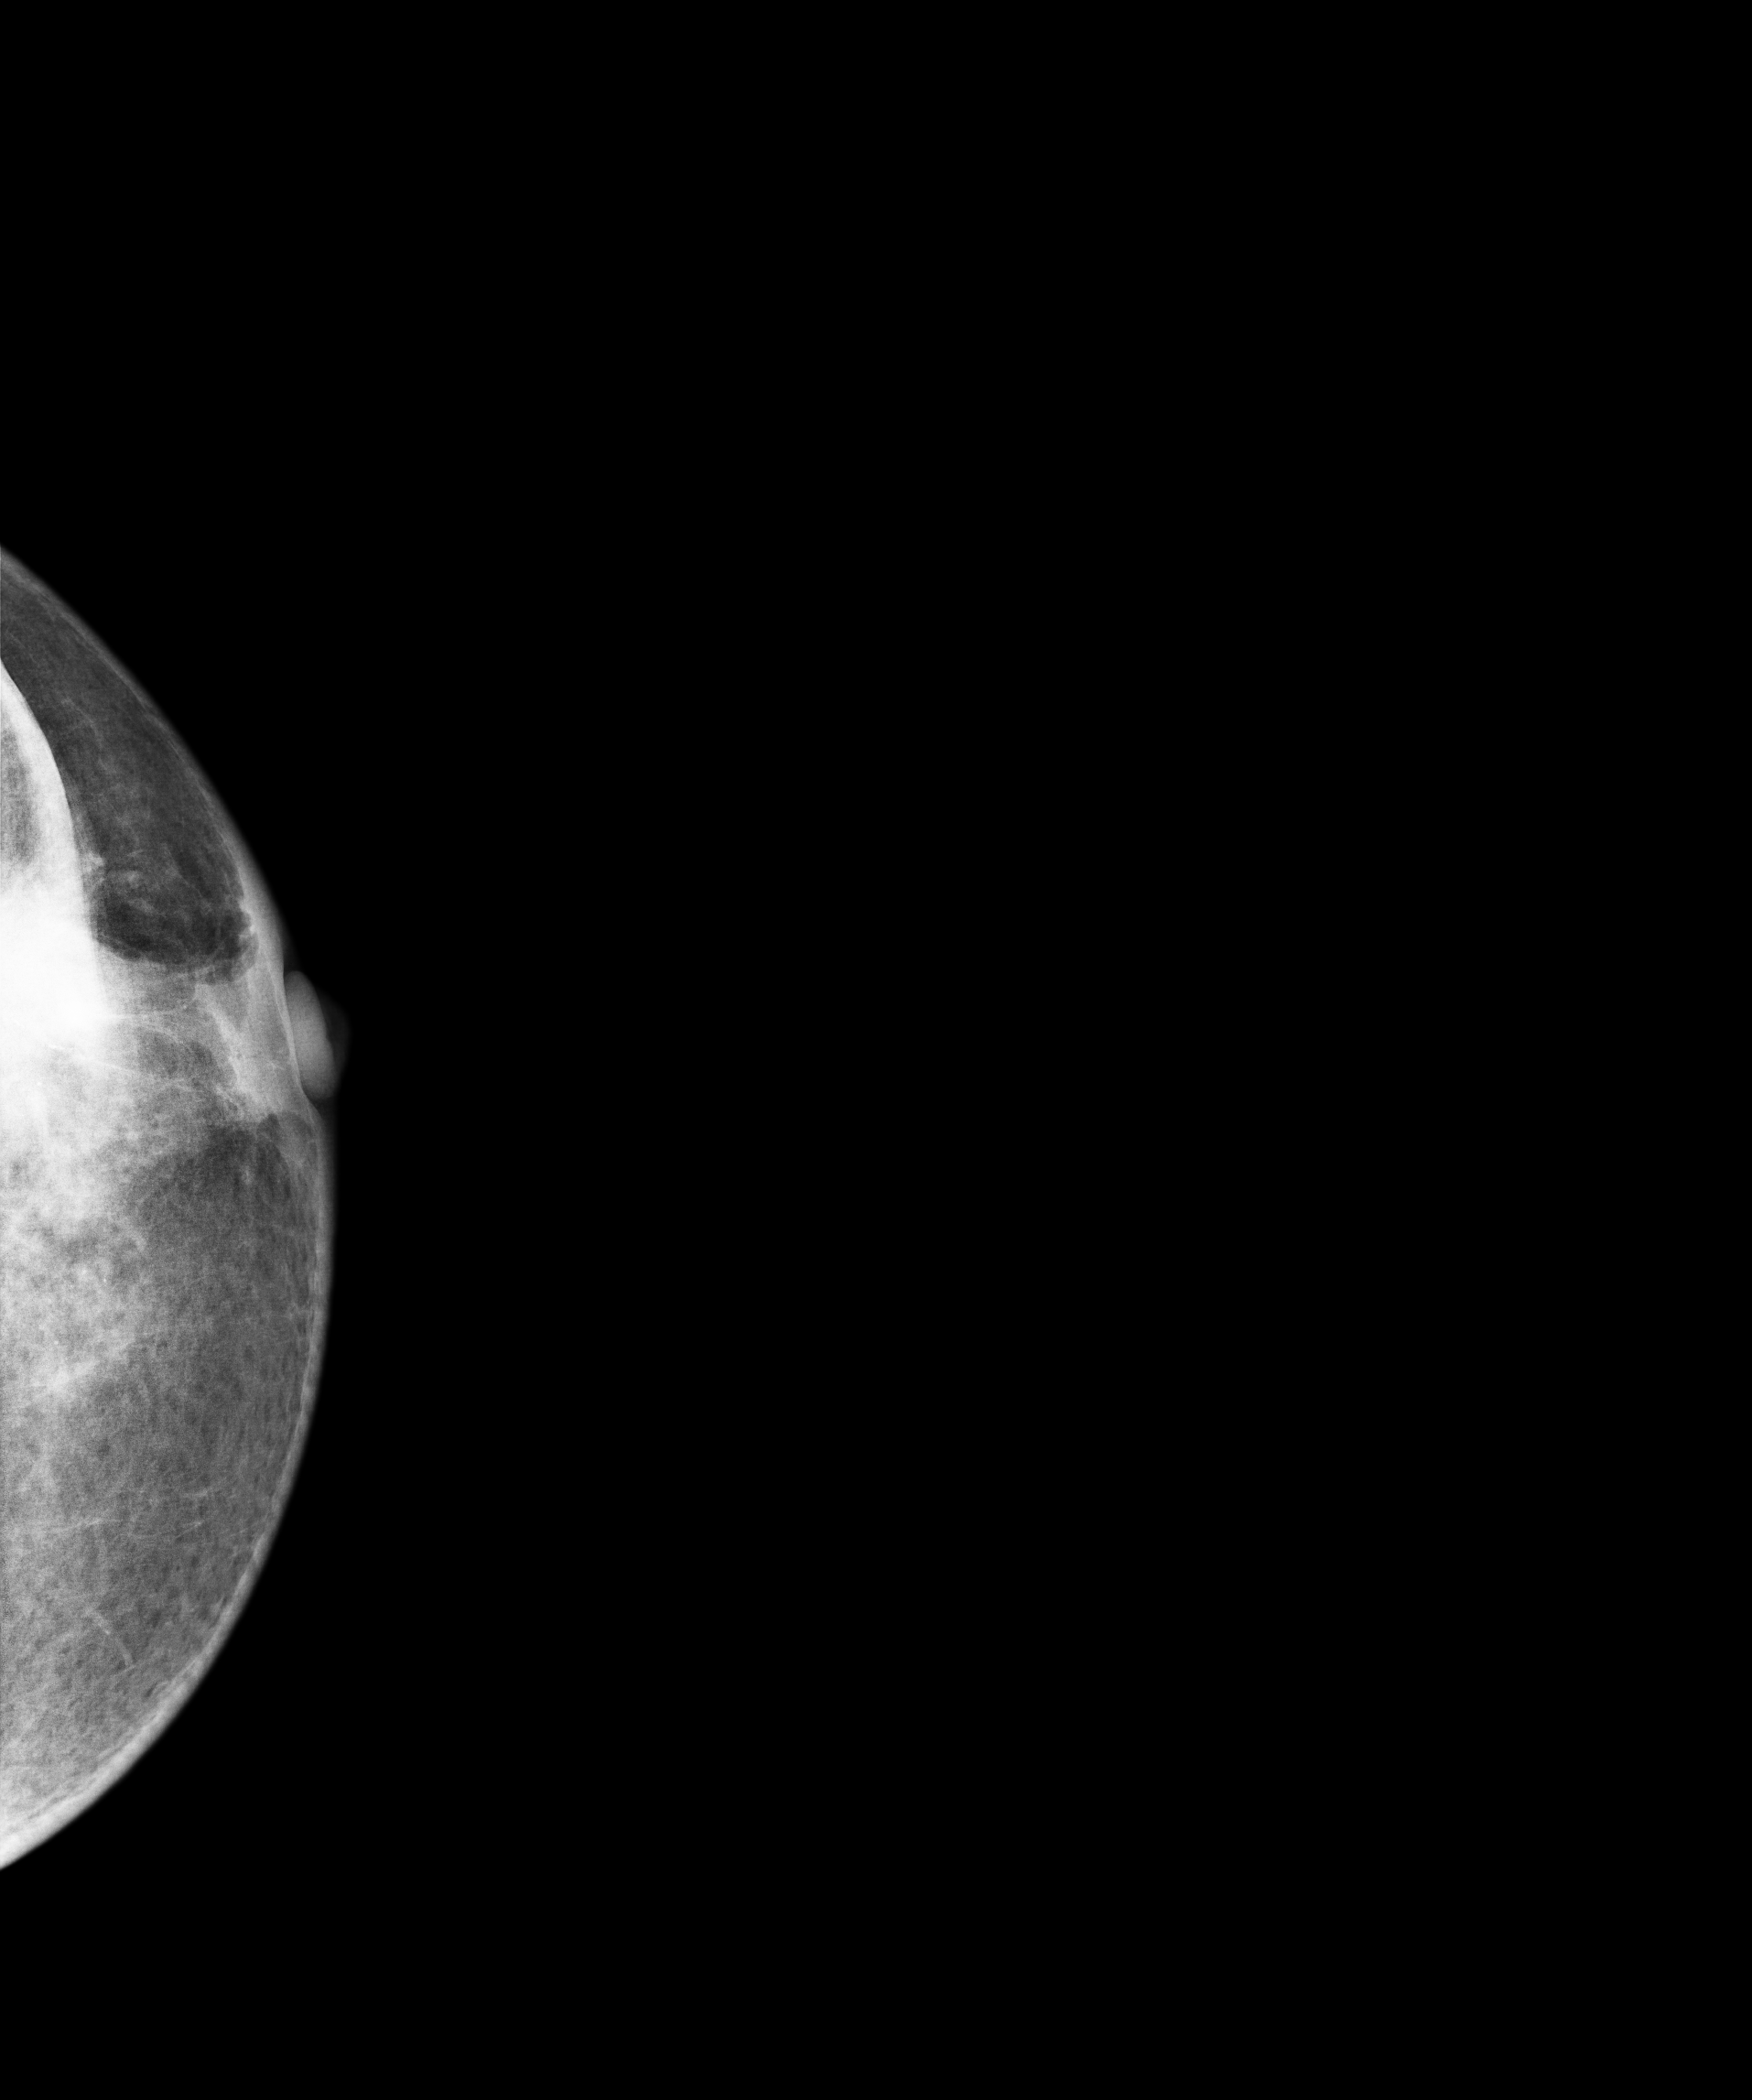
Mammogram, left breast, cranio-caudal view. 55-year-old patient.
This breast has a mass and calcifications, biopsy-proven malignant. Molecular subtype: luminal A.